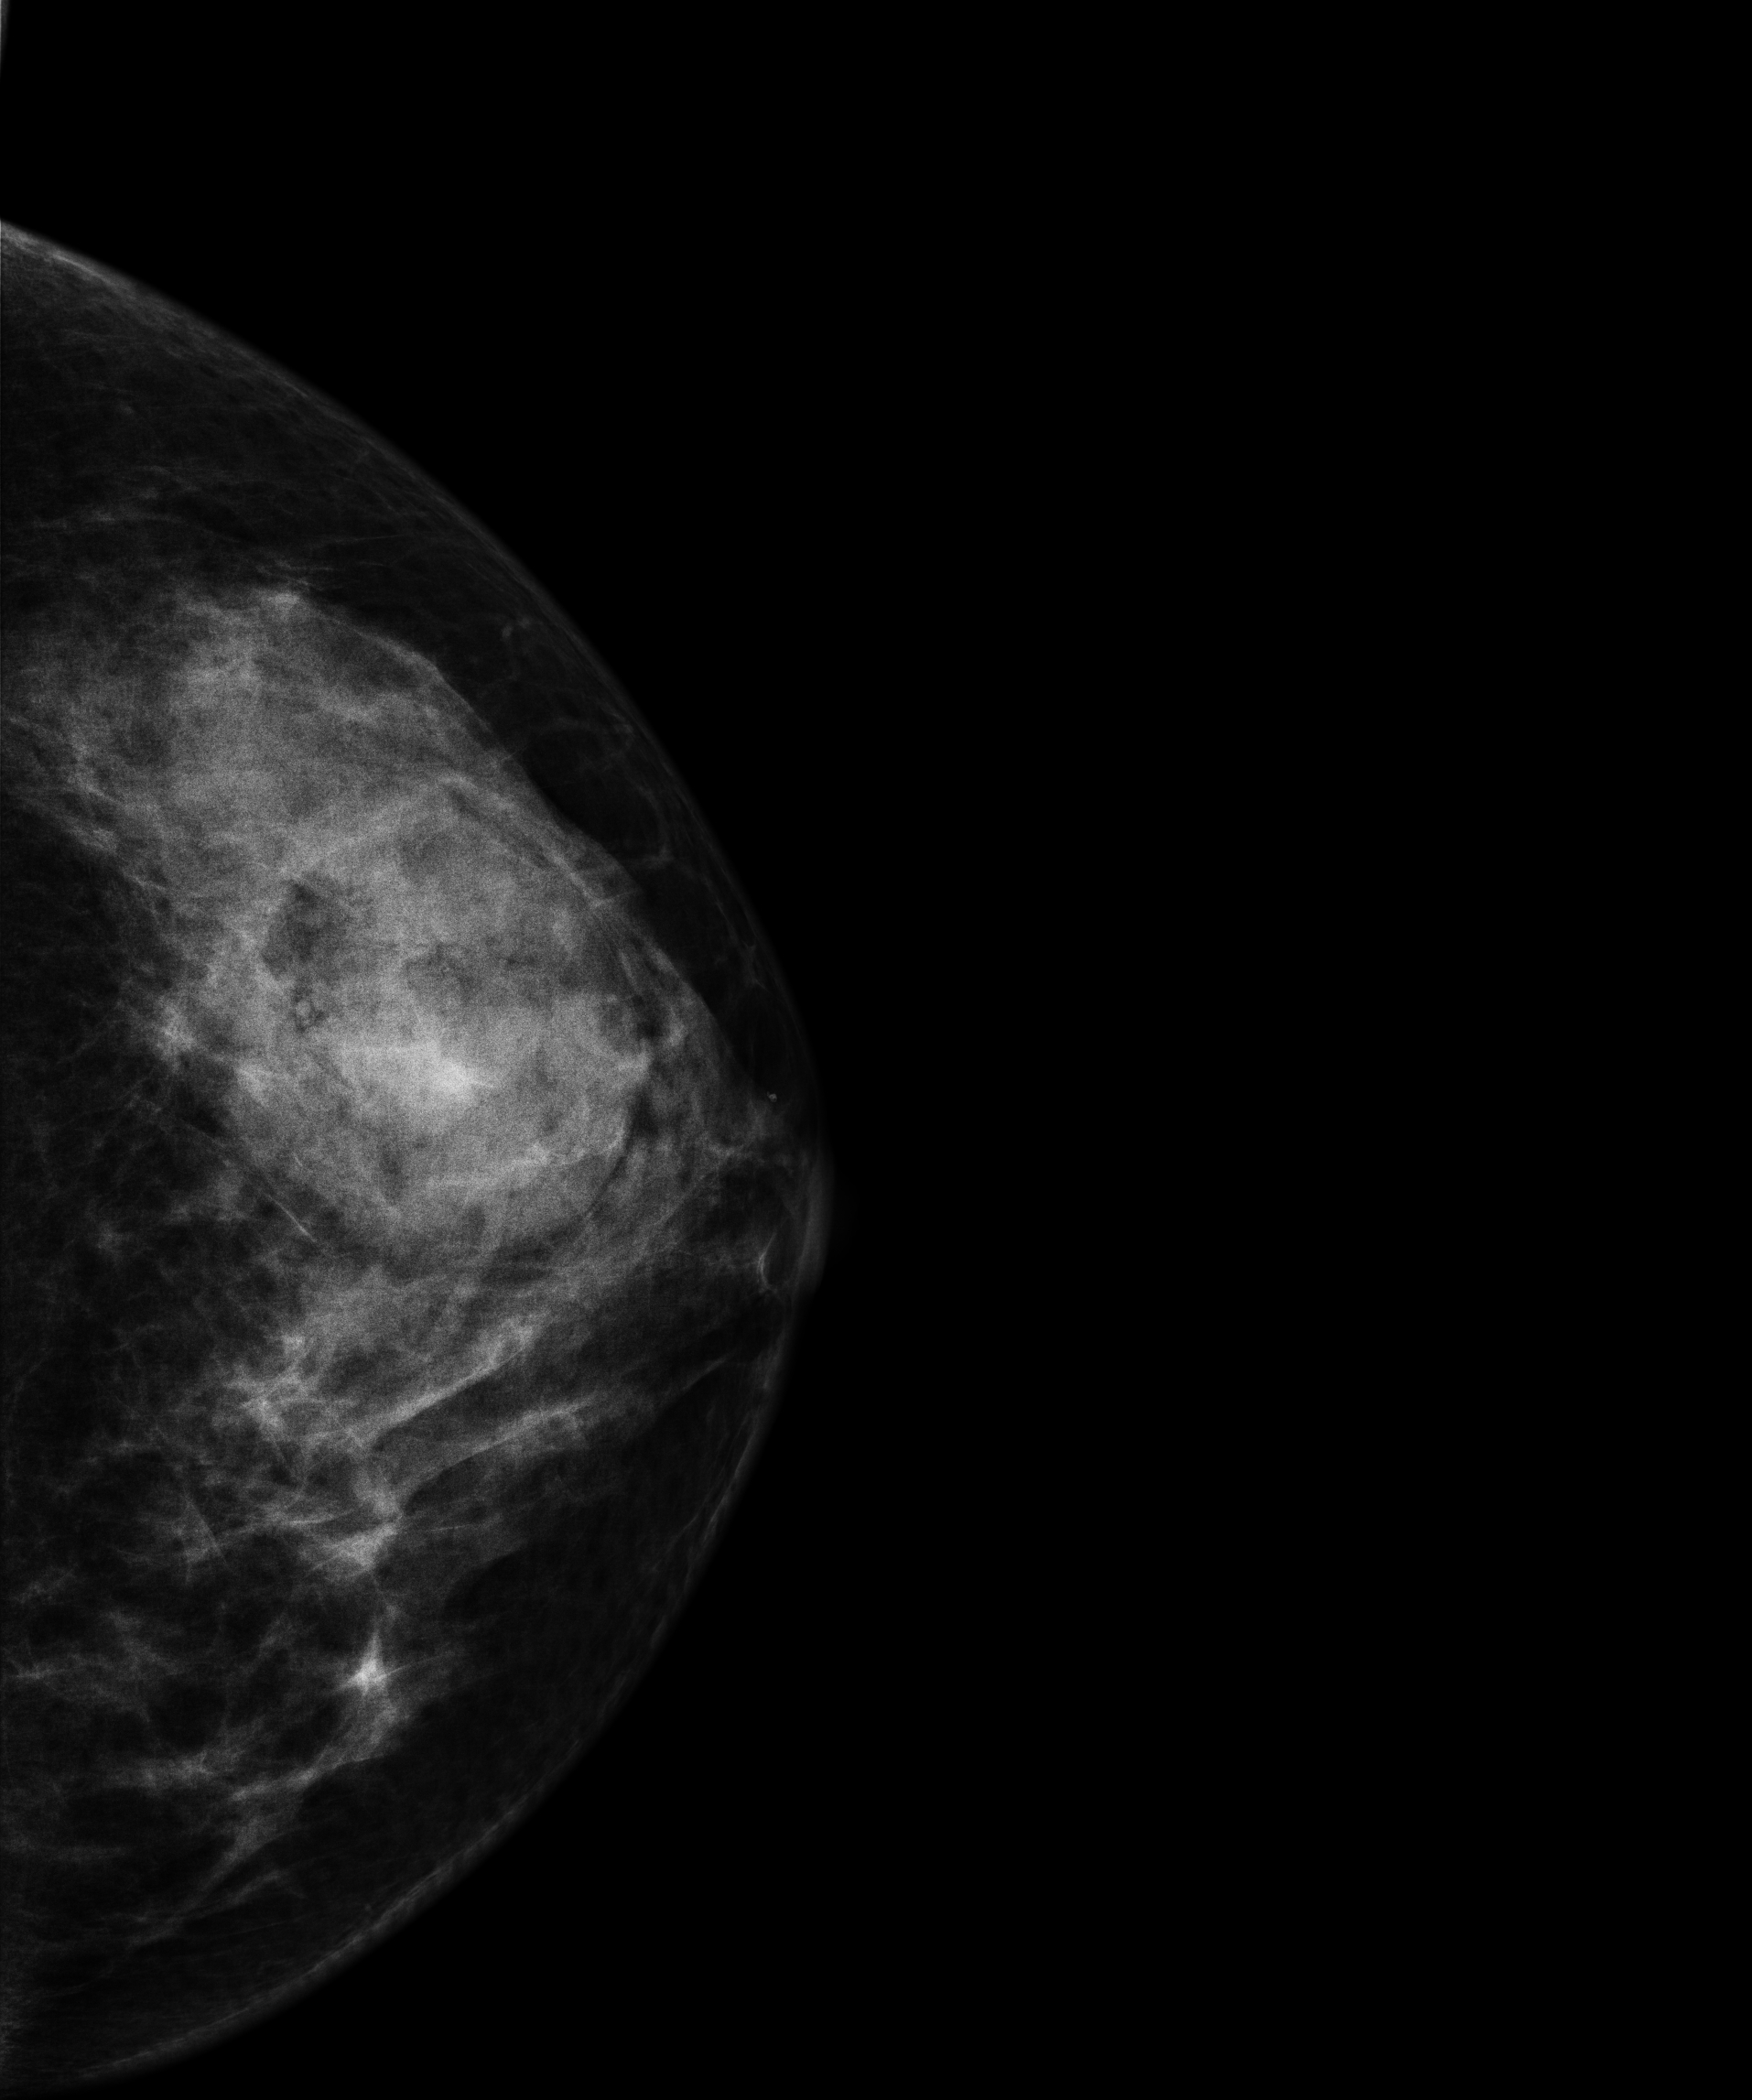
Left-breast mammogram, CC. Patient age 29.
This breast has a mass, pathology-confirmed benign.